Mammogram, right breast, medio-lateral oblique view. 62-year-old patient.
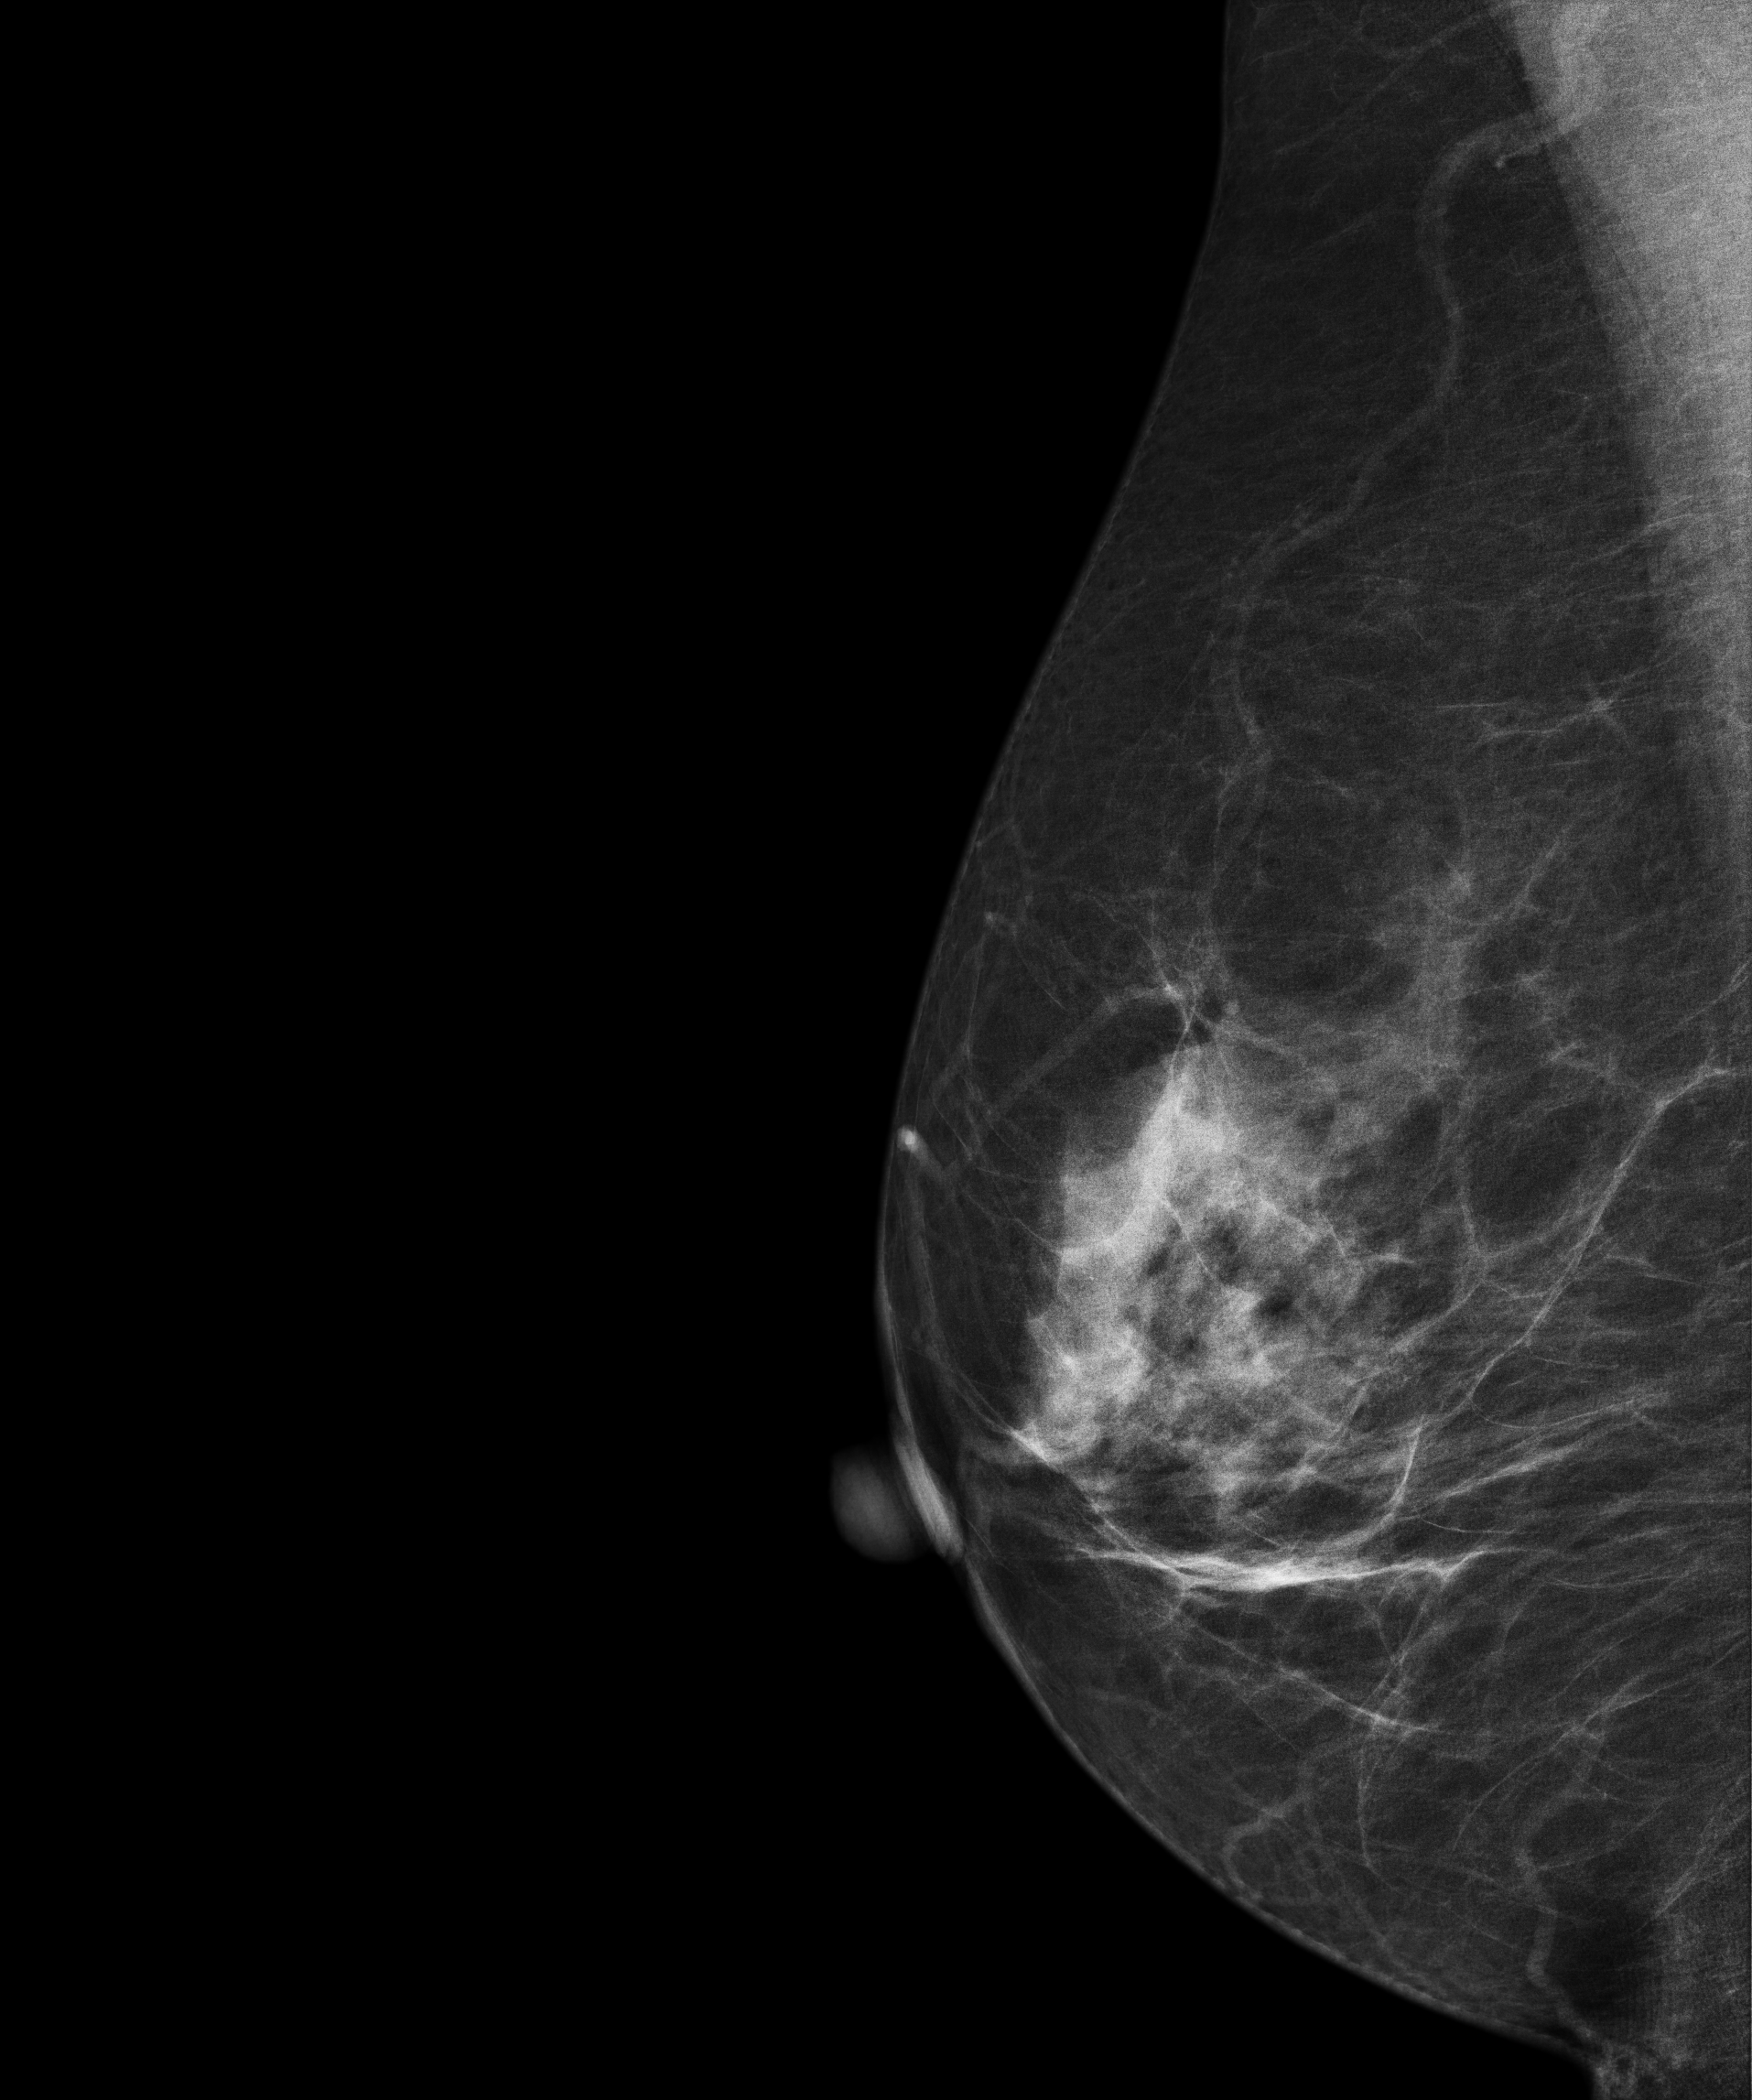
Contralateral breast — no documented abnormality on this side.